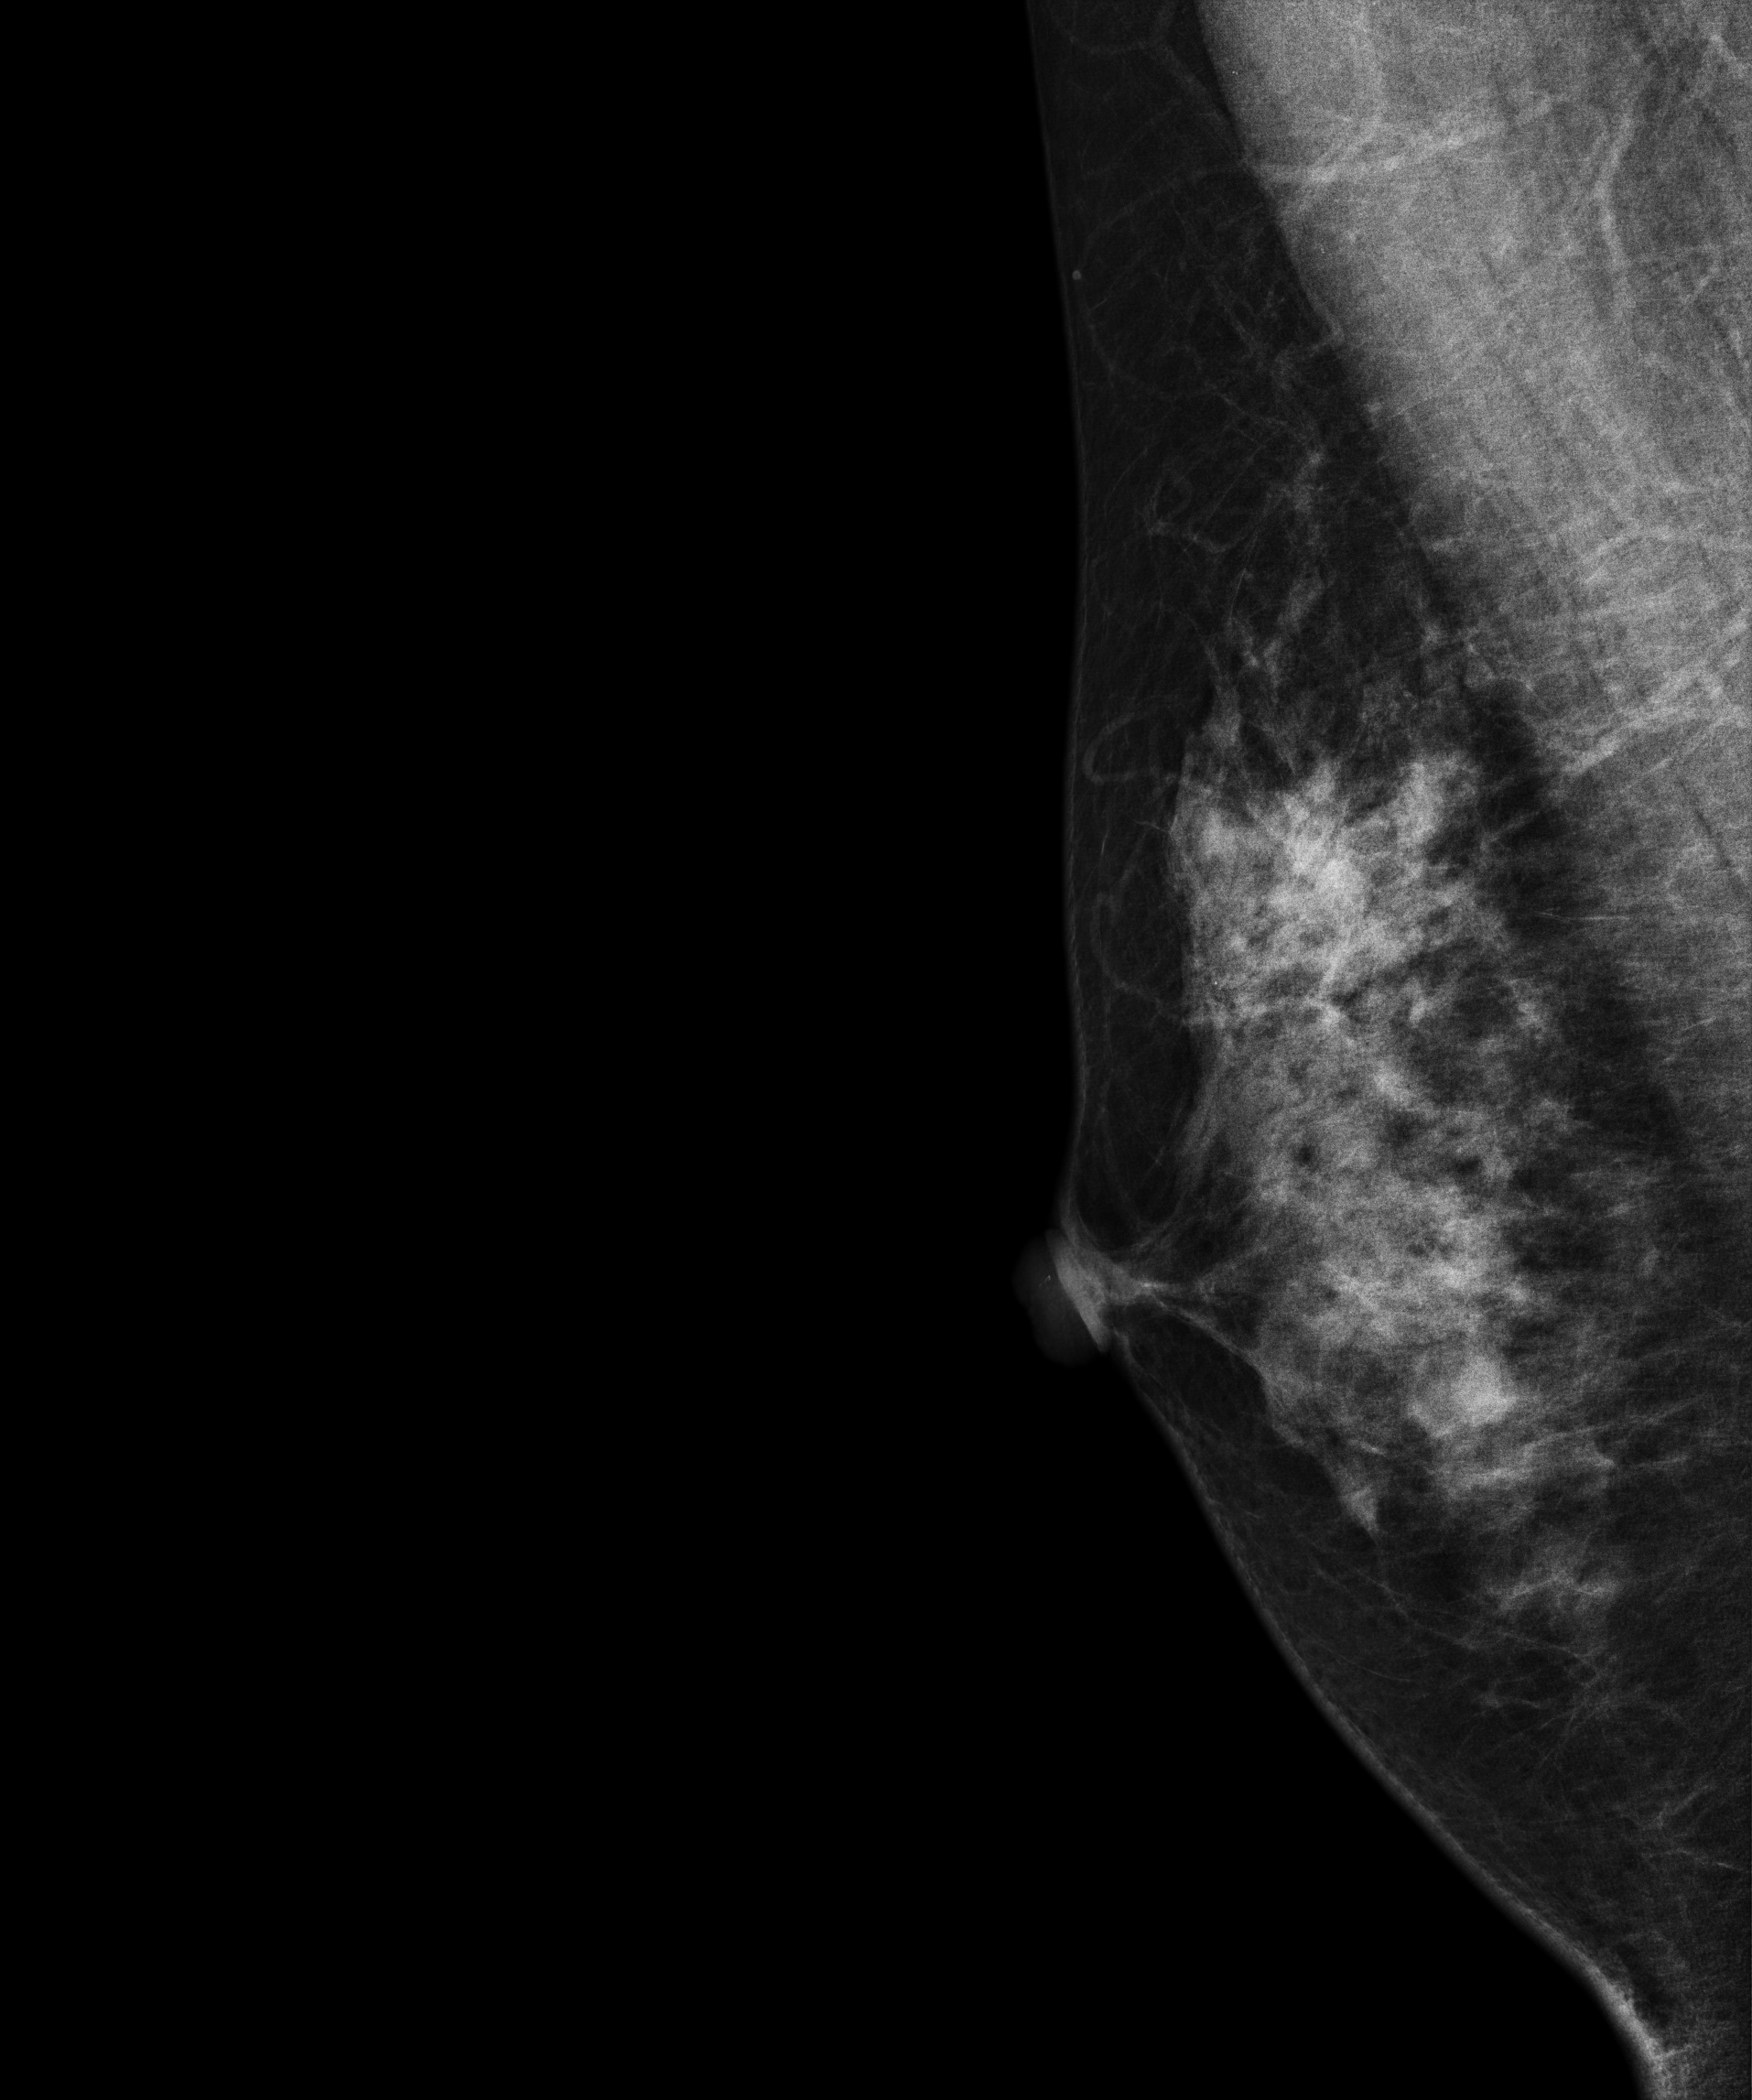
Digital mammography. Right breast, MLO projection. Patient age 47.
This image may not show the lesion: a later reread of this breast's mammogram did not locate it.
This breast has a mass, histologically confirmed malignant.